Left-breast mammogram, CC. 60-year-old patient.
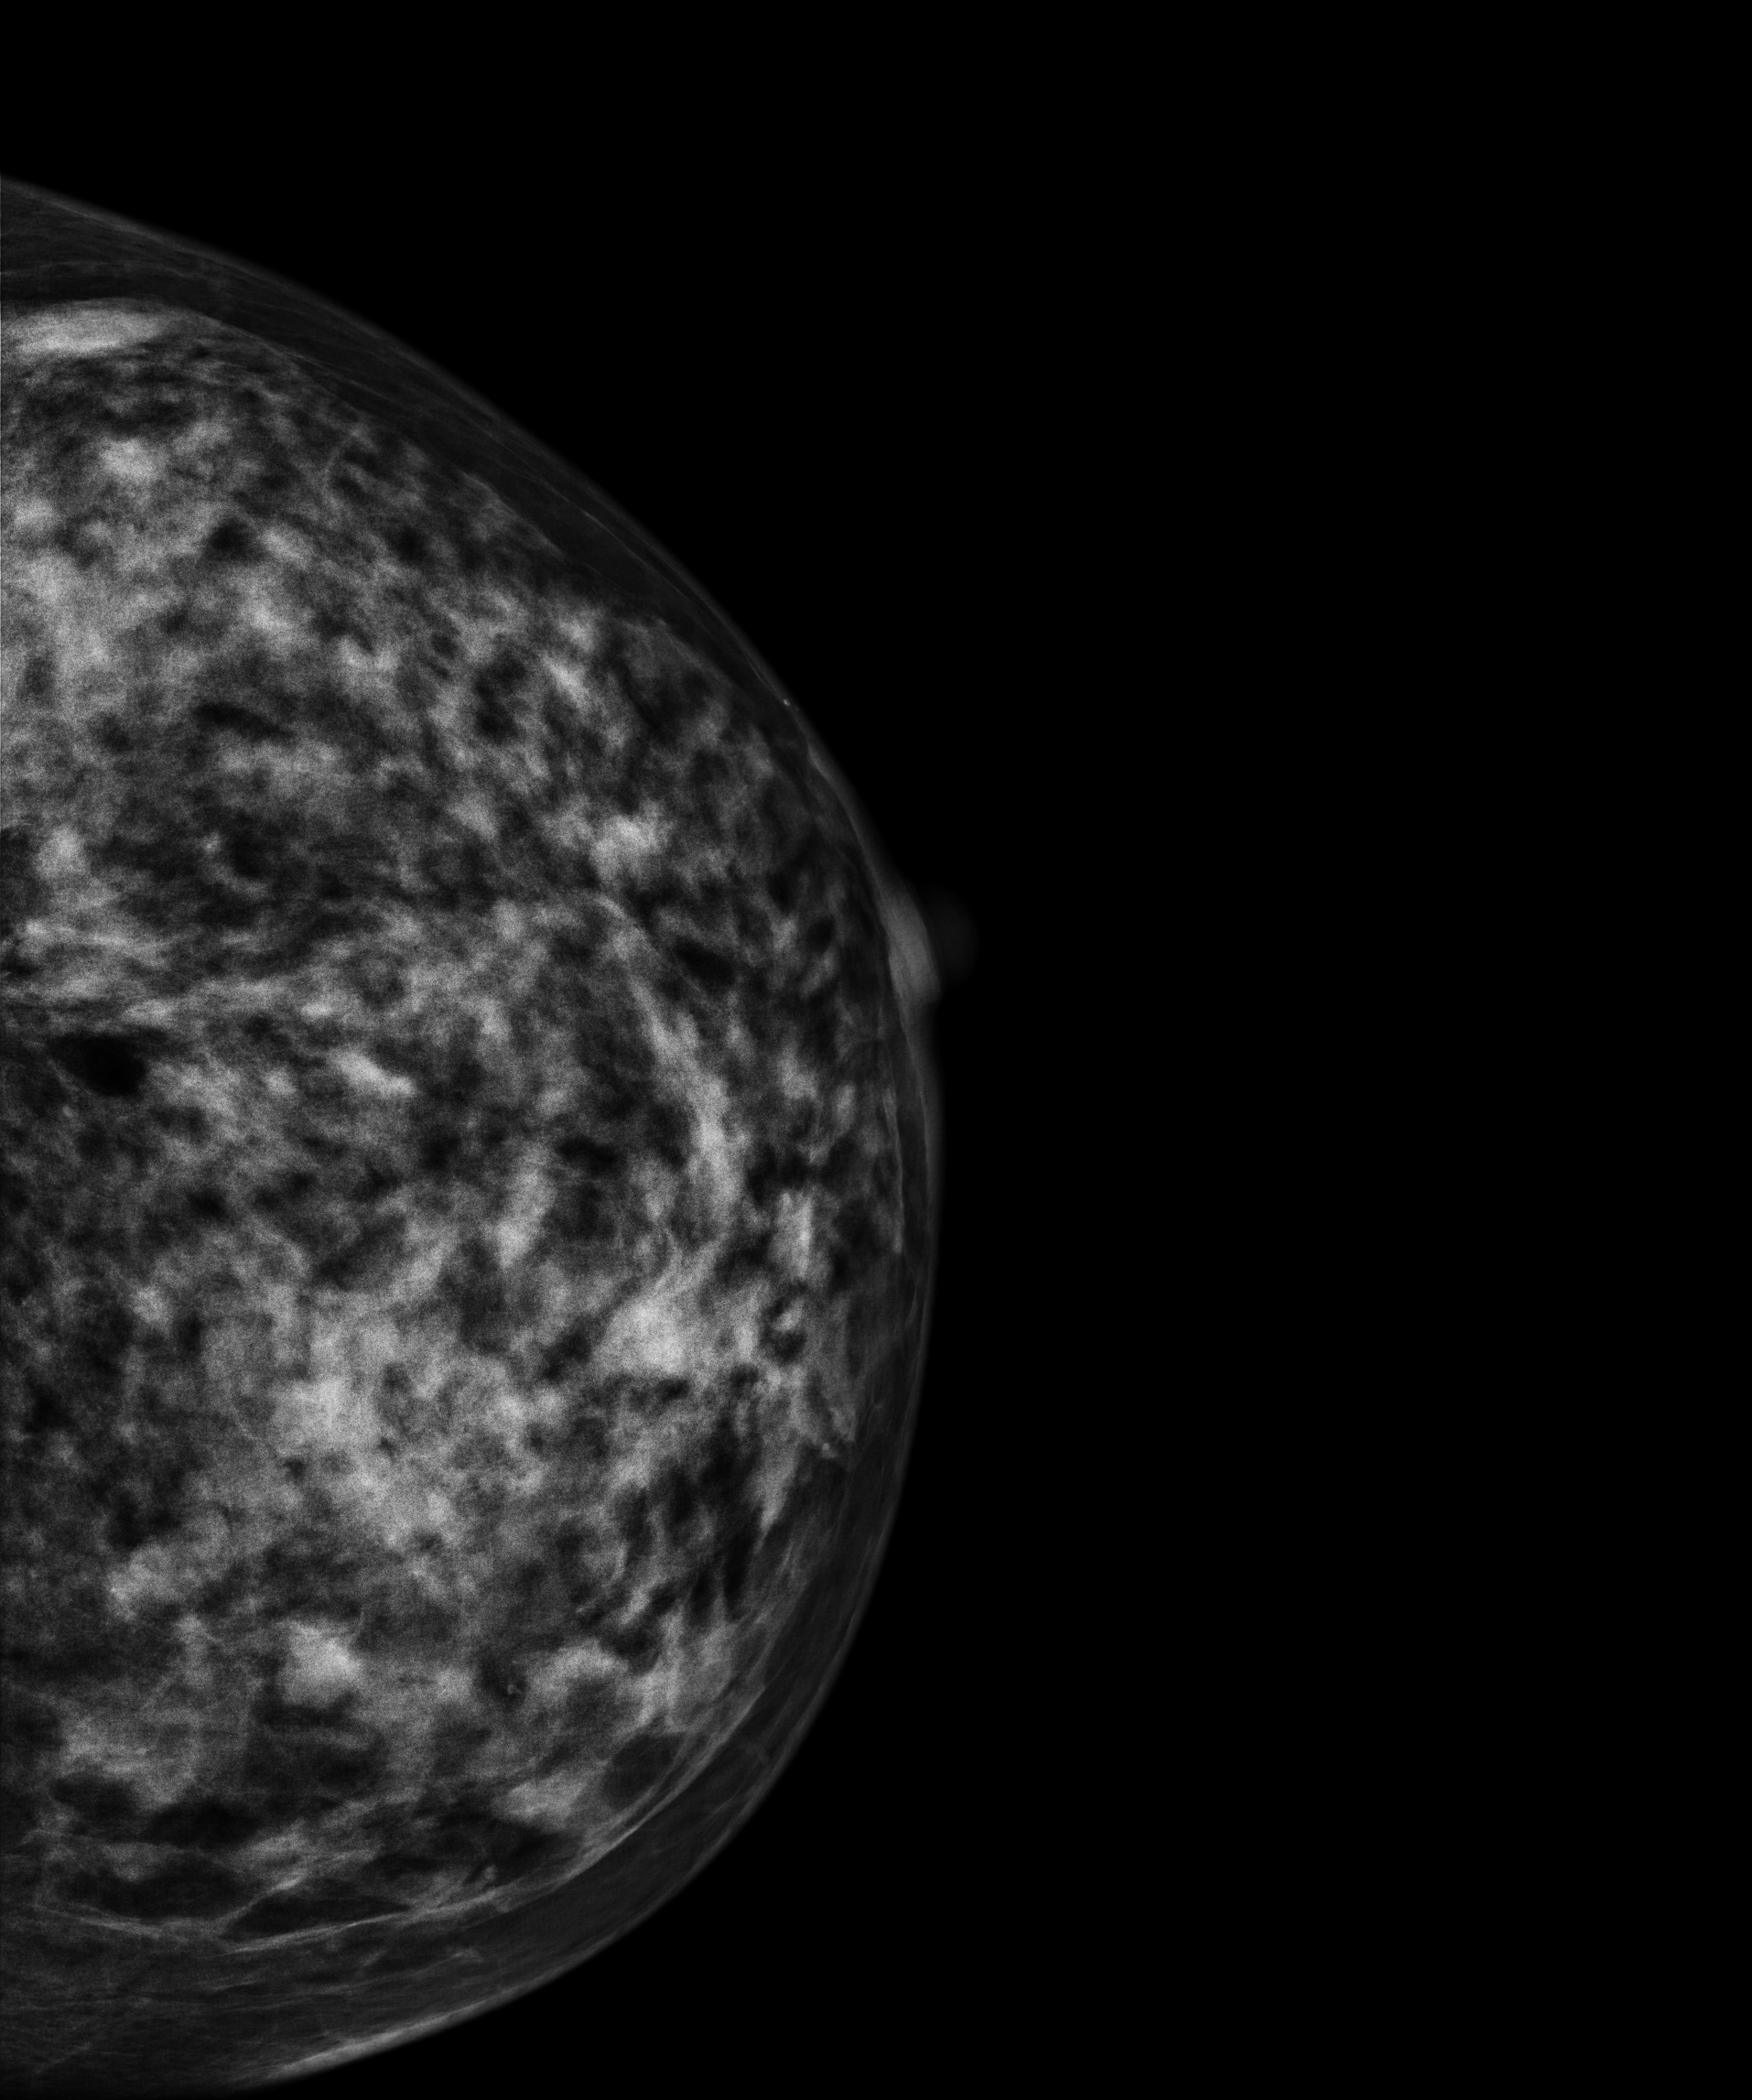
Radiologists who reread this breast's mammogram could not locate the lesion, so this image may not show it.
This breast has a mass, histologically confirmed benign.